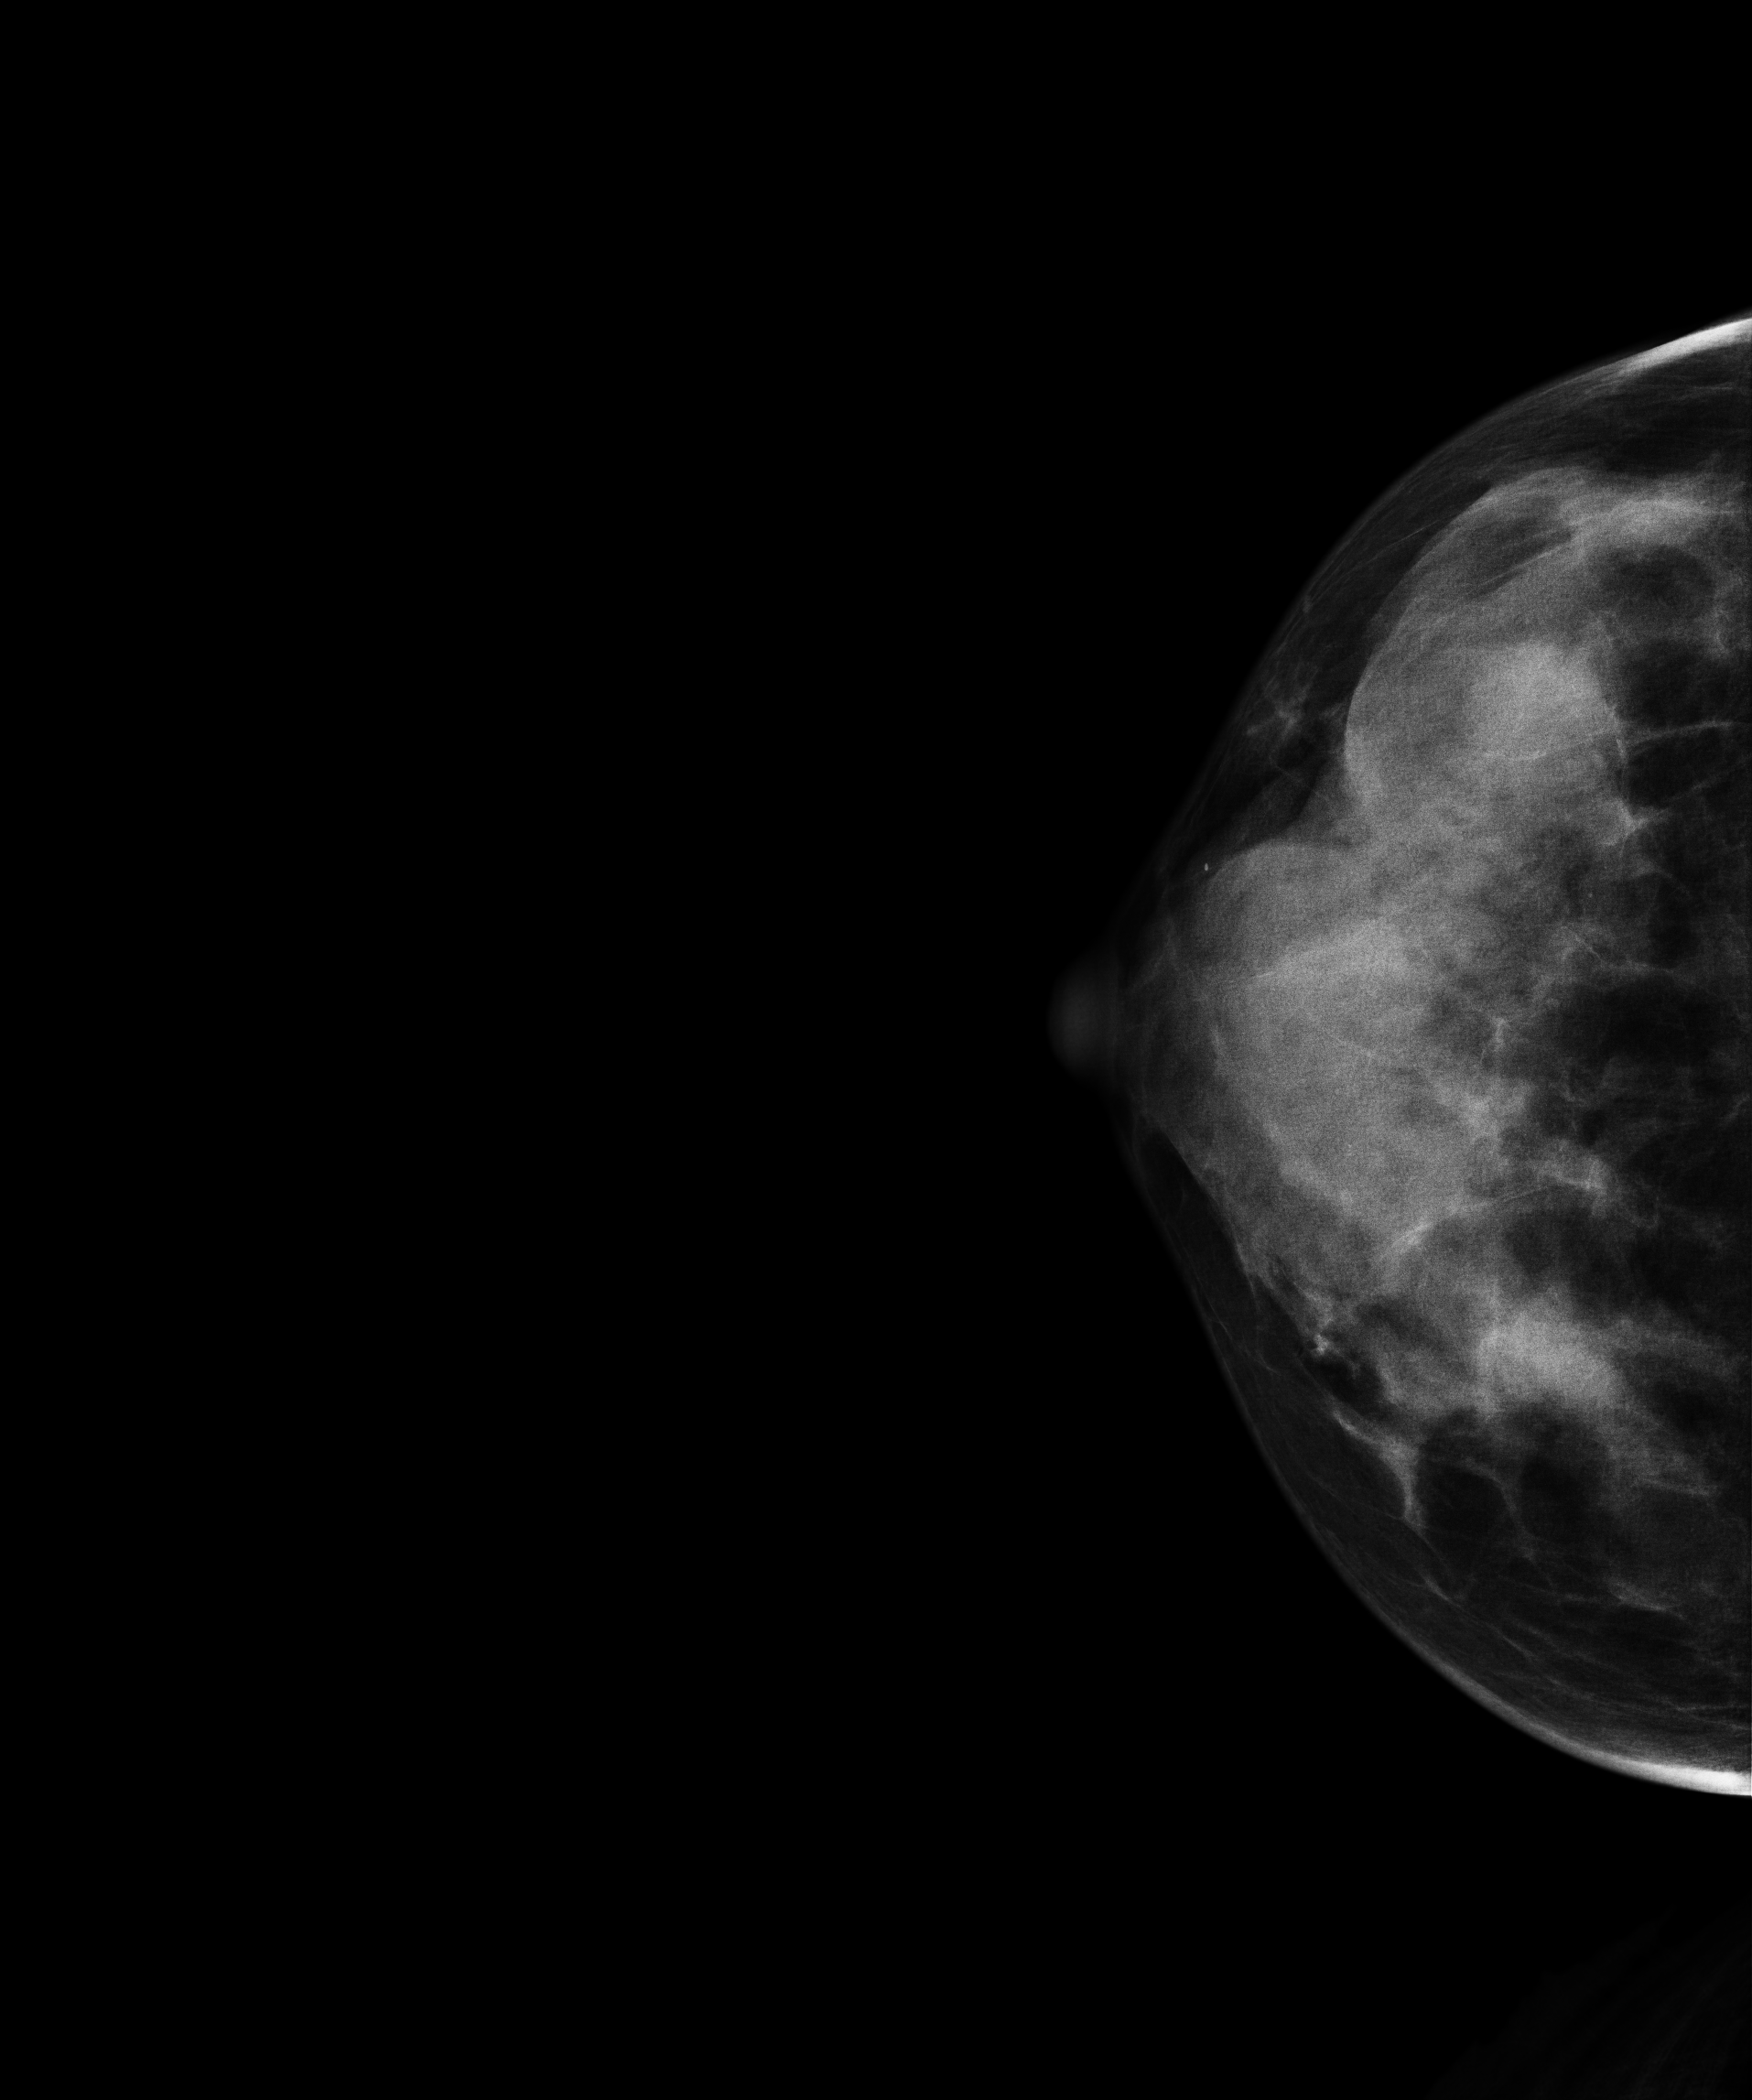
Cranio-caudal mammogram of the right breast. 40 y/o patient.
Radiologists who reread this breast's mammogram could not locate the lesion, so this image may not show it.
This breast has calcifications, biopsy-proven malignant.